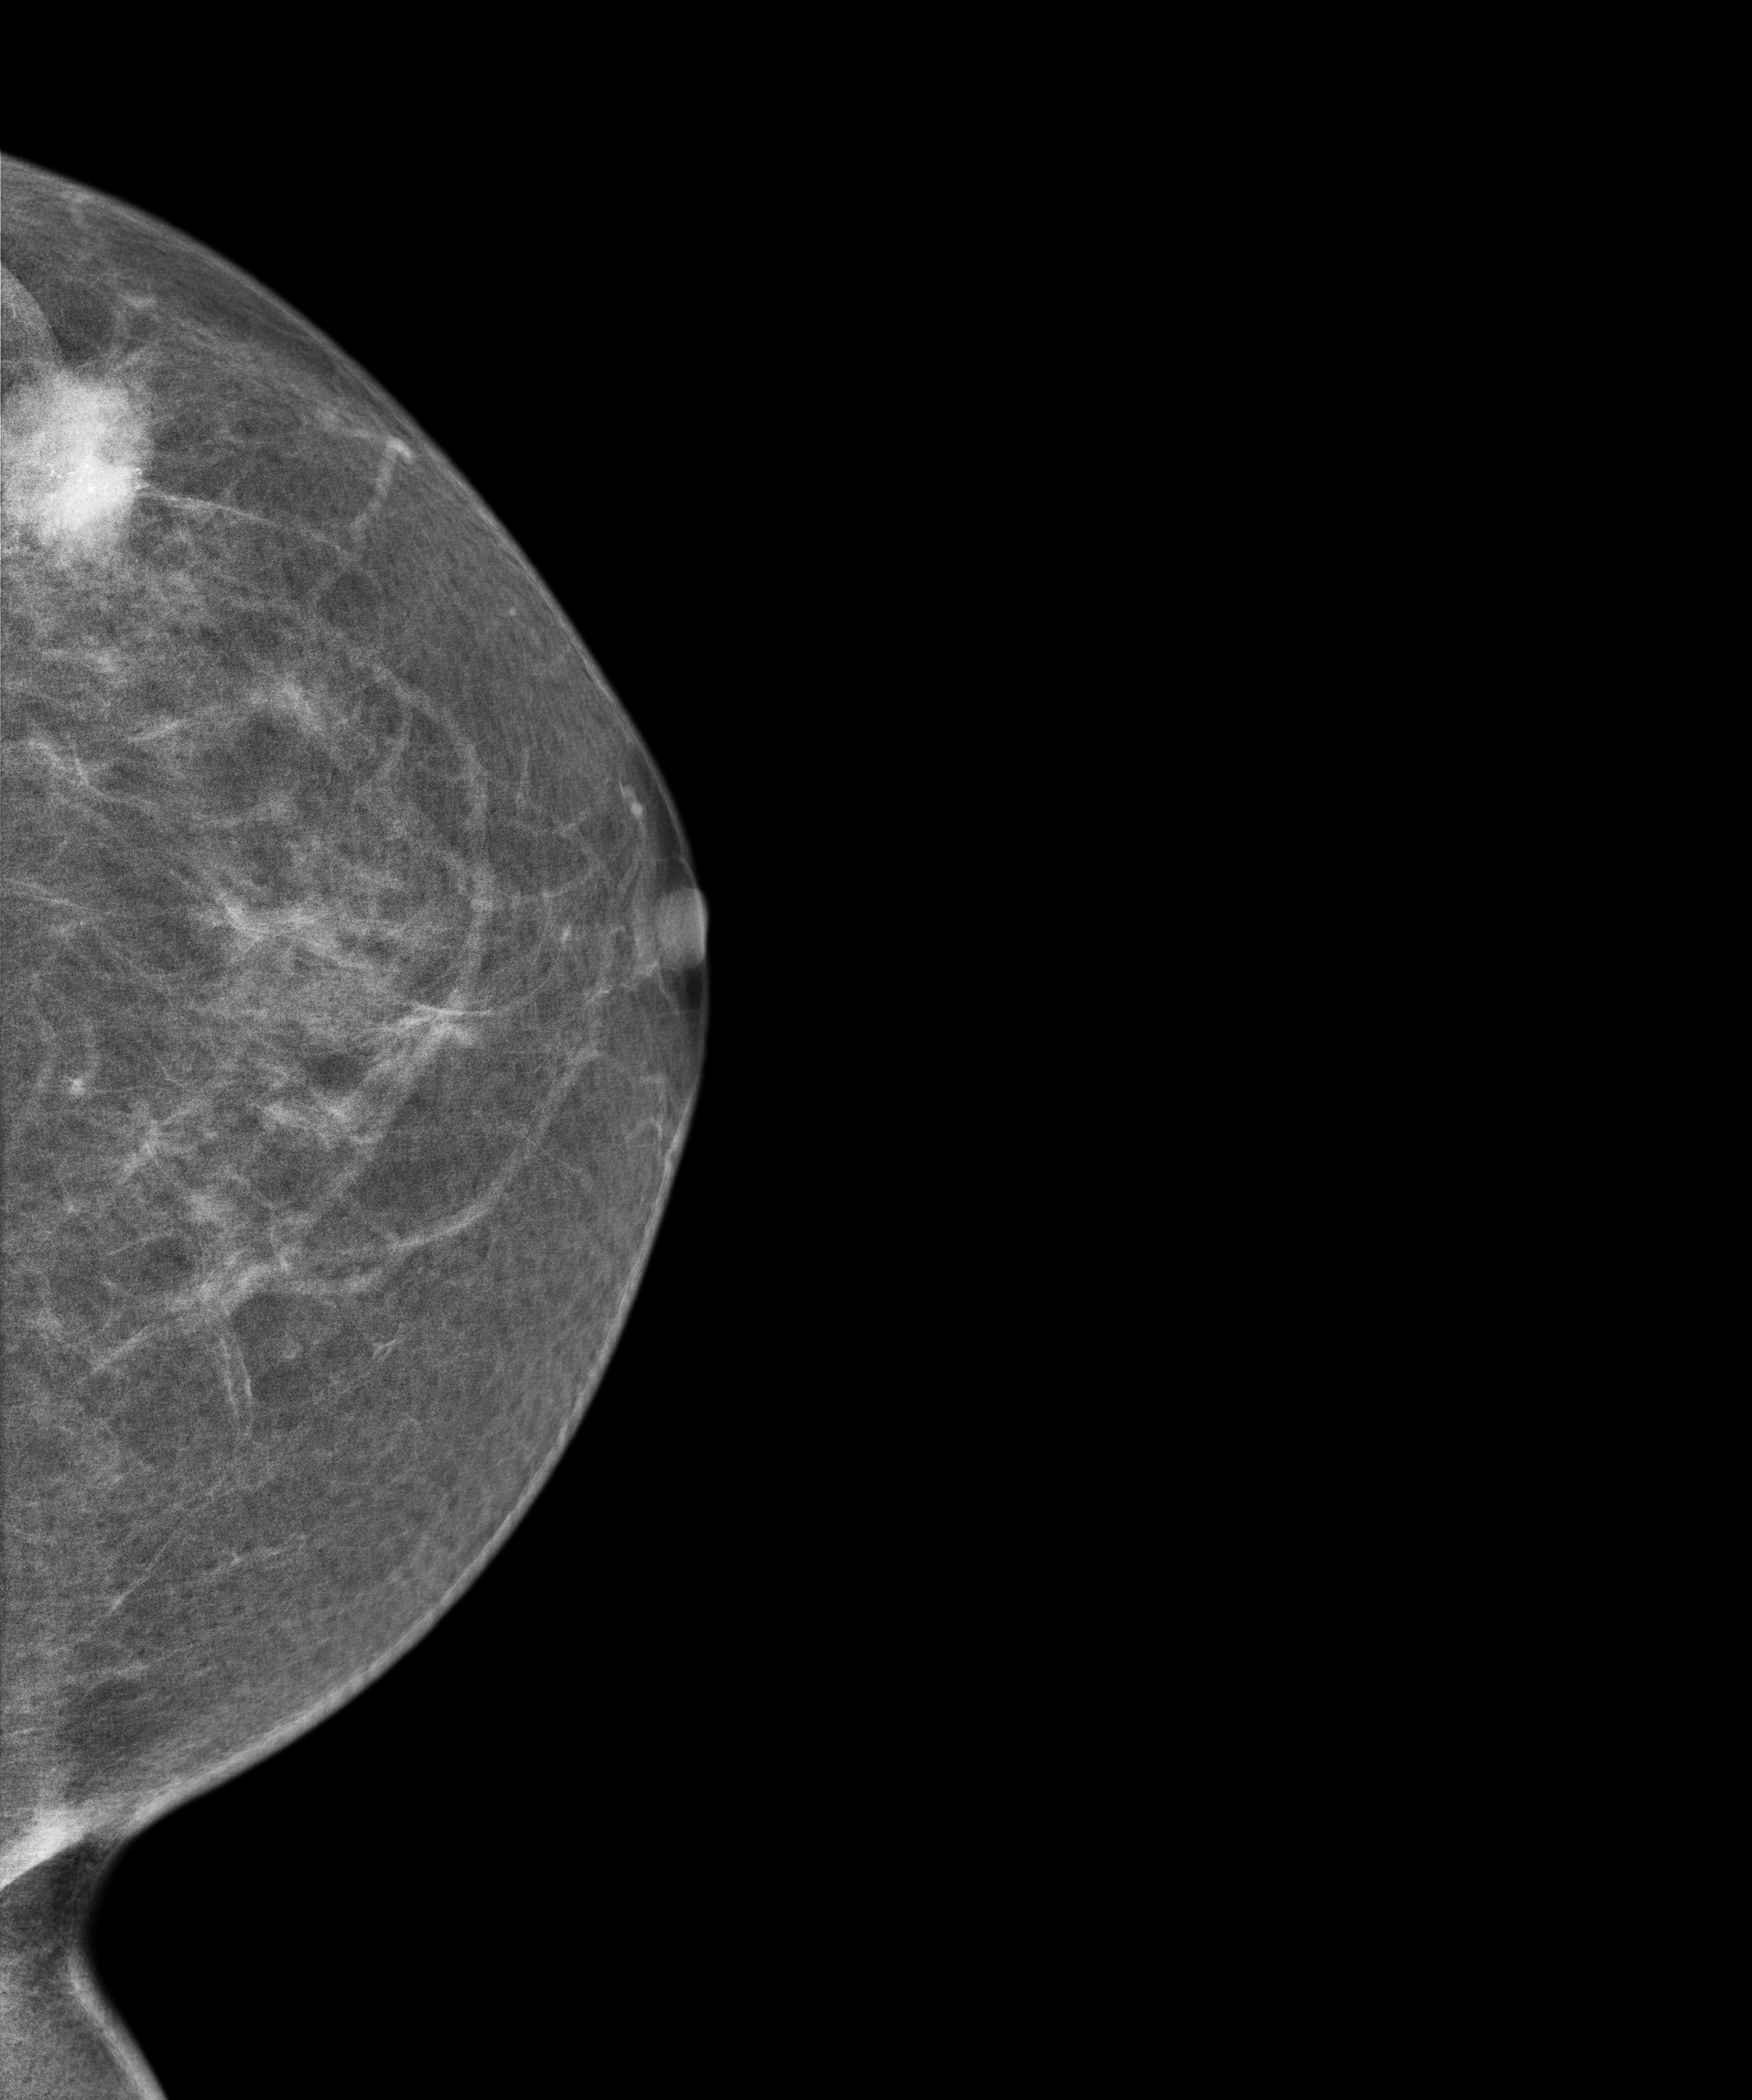
Mammogram — left cranio-caudal. Patient age 58.
This breast has a mass and calcifications, pathology-confirmed malignant.